Digital mammography. Left breast, cranio-caudal projection. 36-year-old patient.
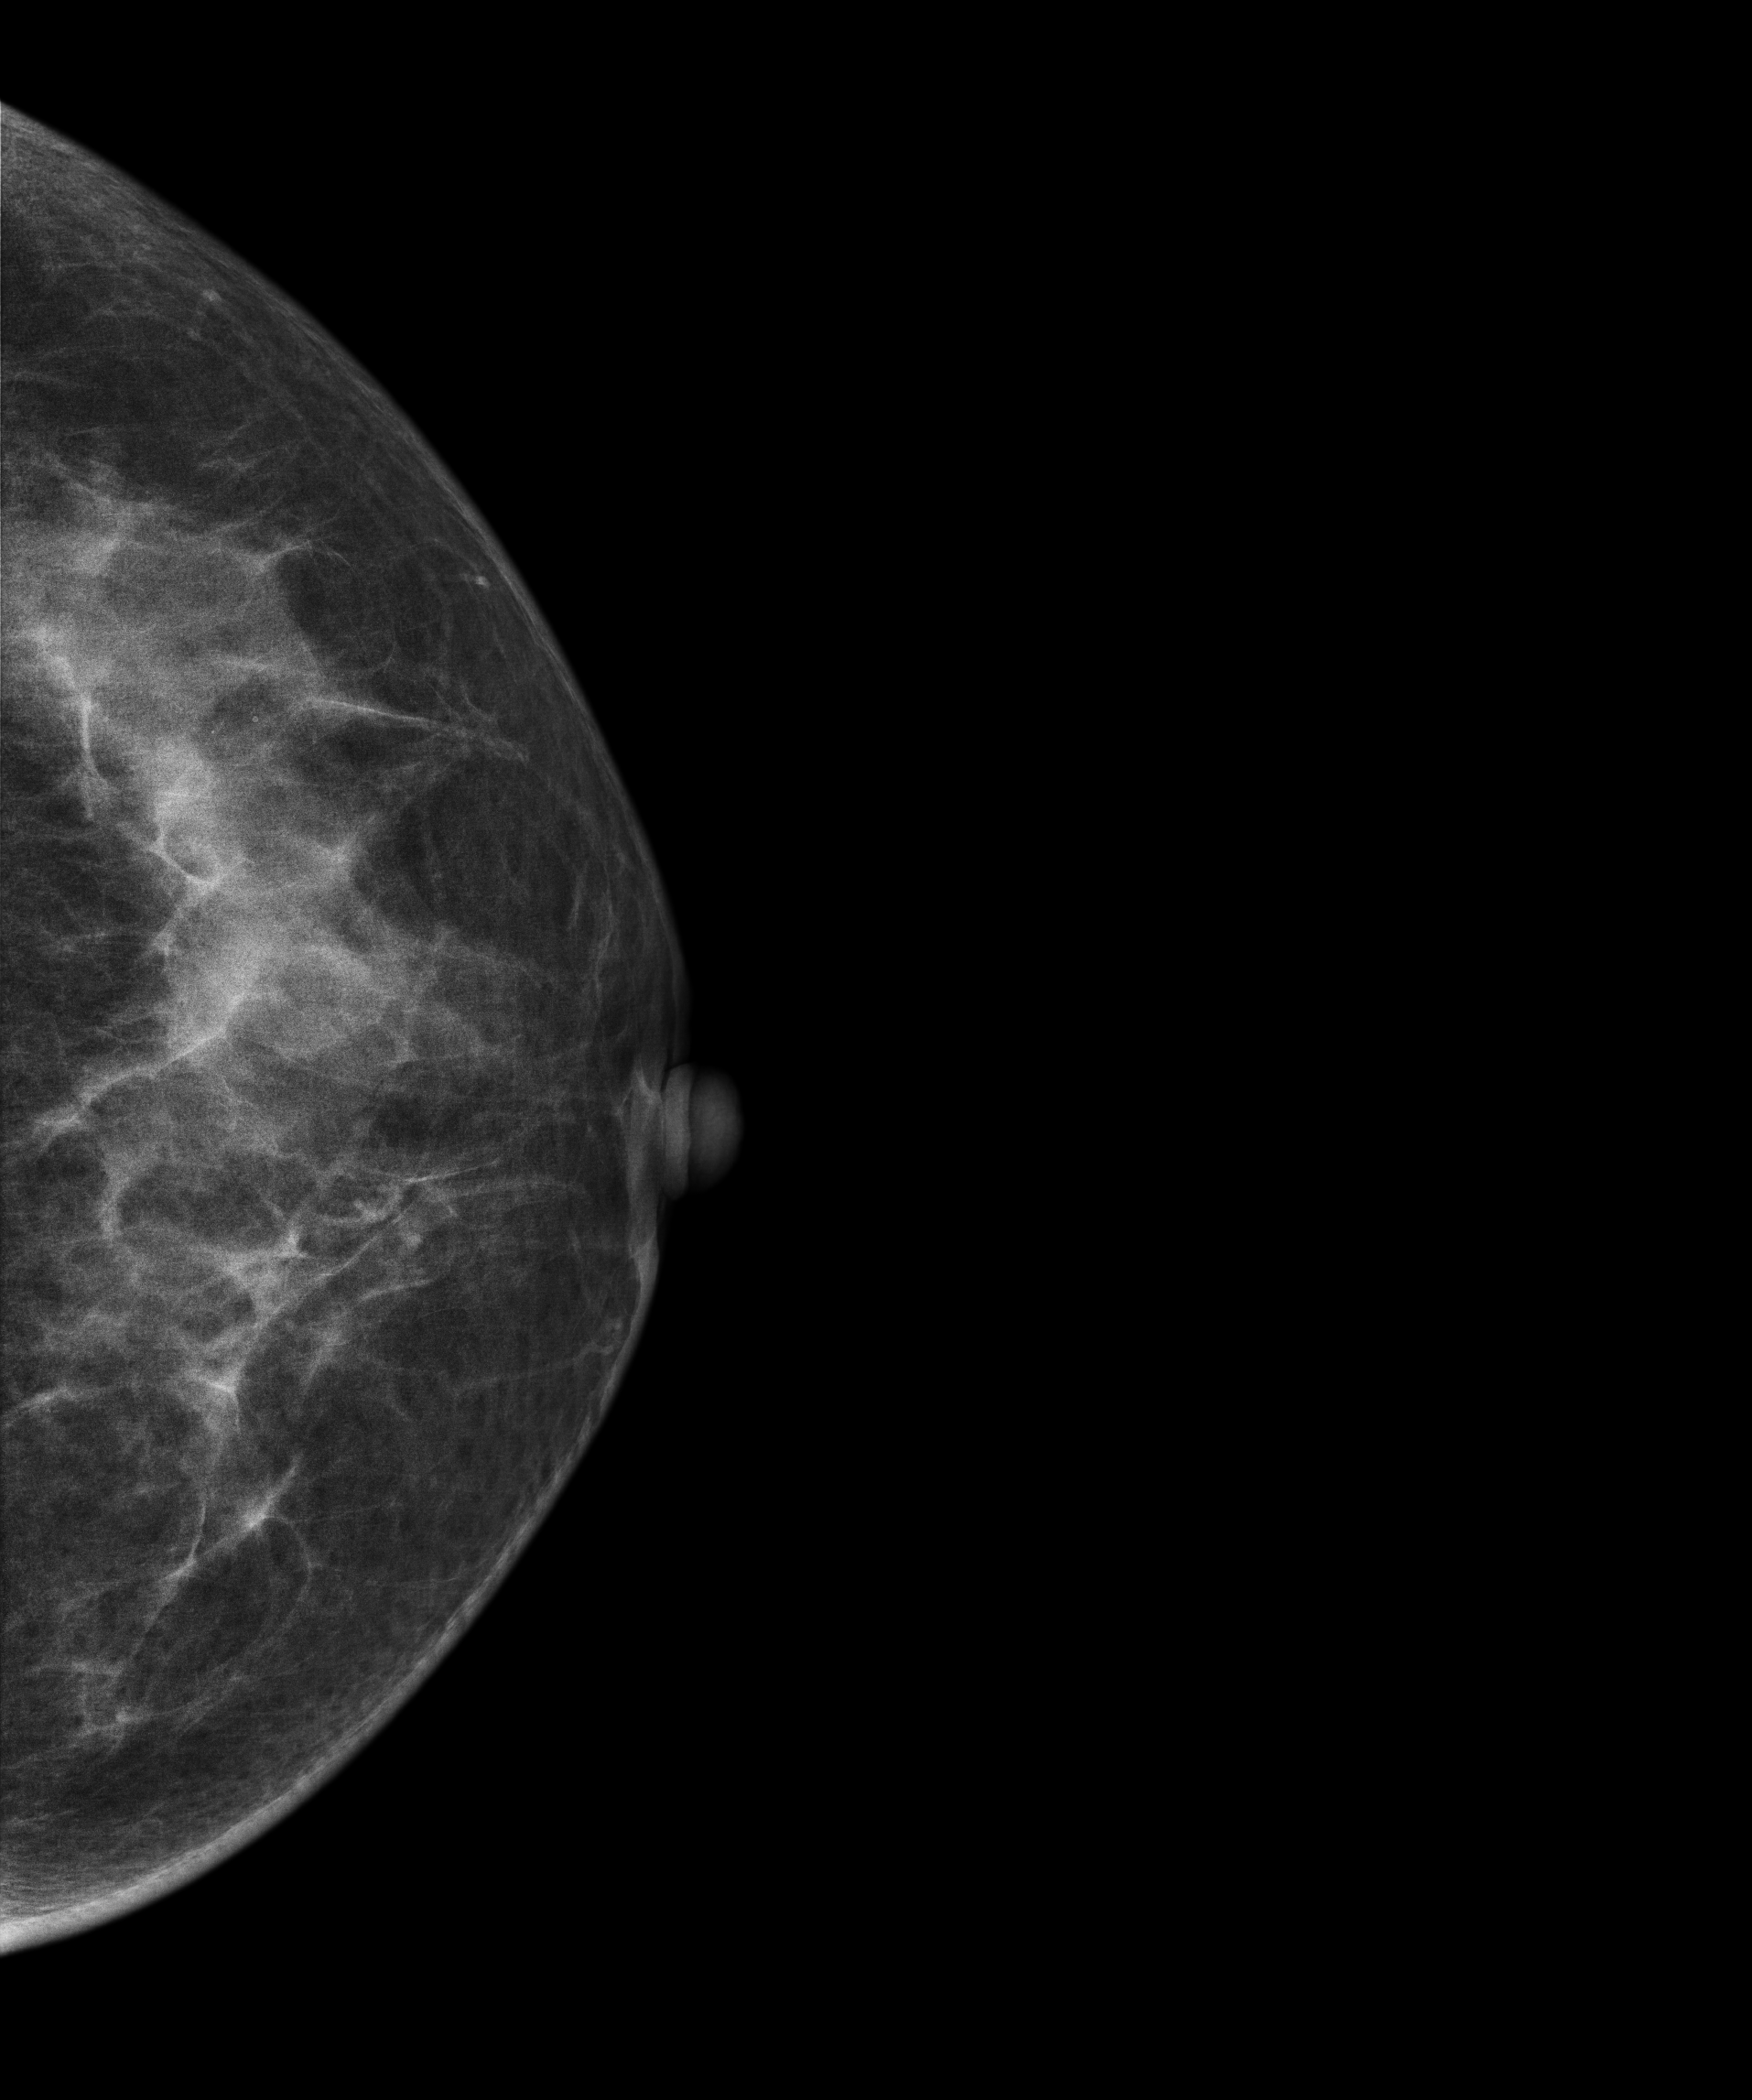
Contralateral breast — no documented abnormality on this side.